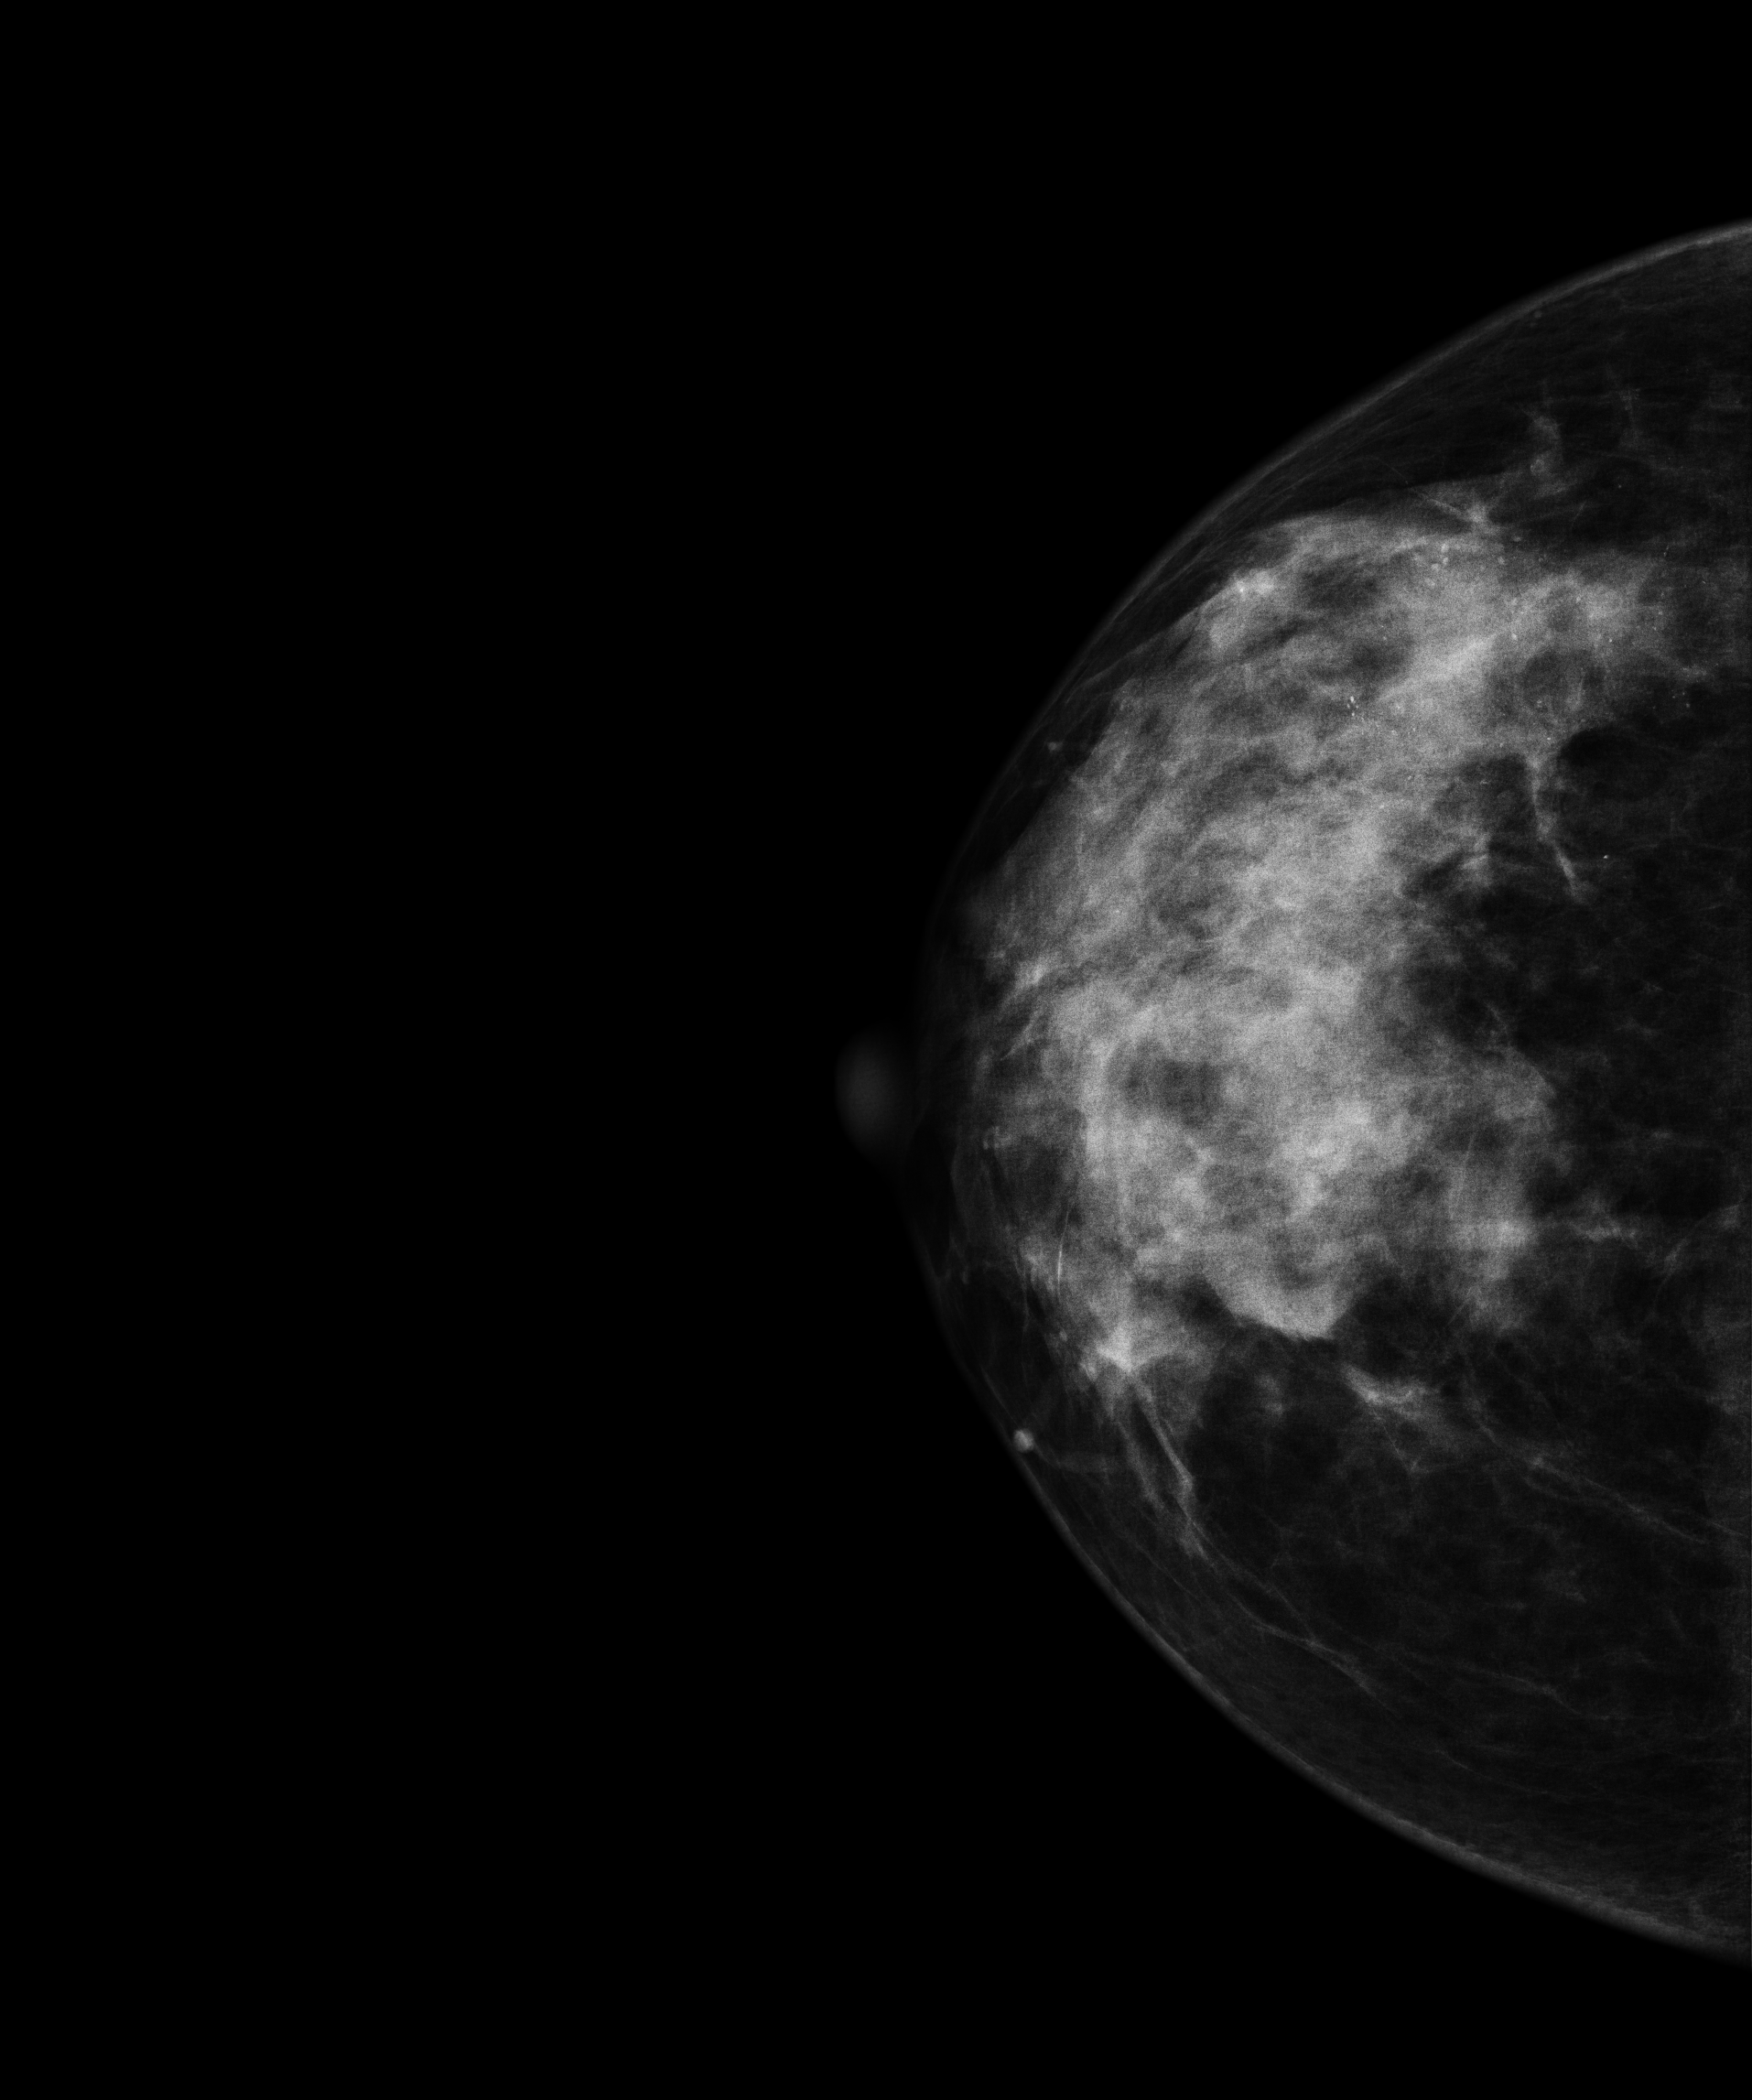
Right-breast mammogram, cranio-caudal. 41 y/o patient.
This breast has calcifications, biopsy-proven malignant. Molecular subtype: luminal A.